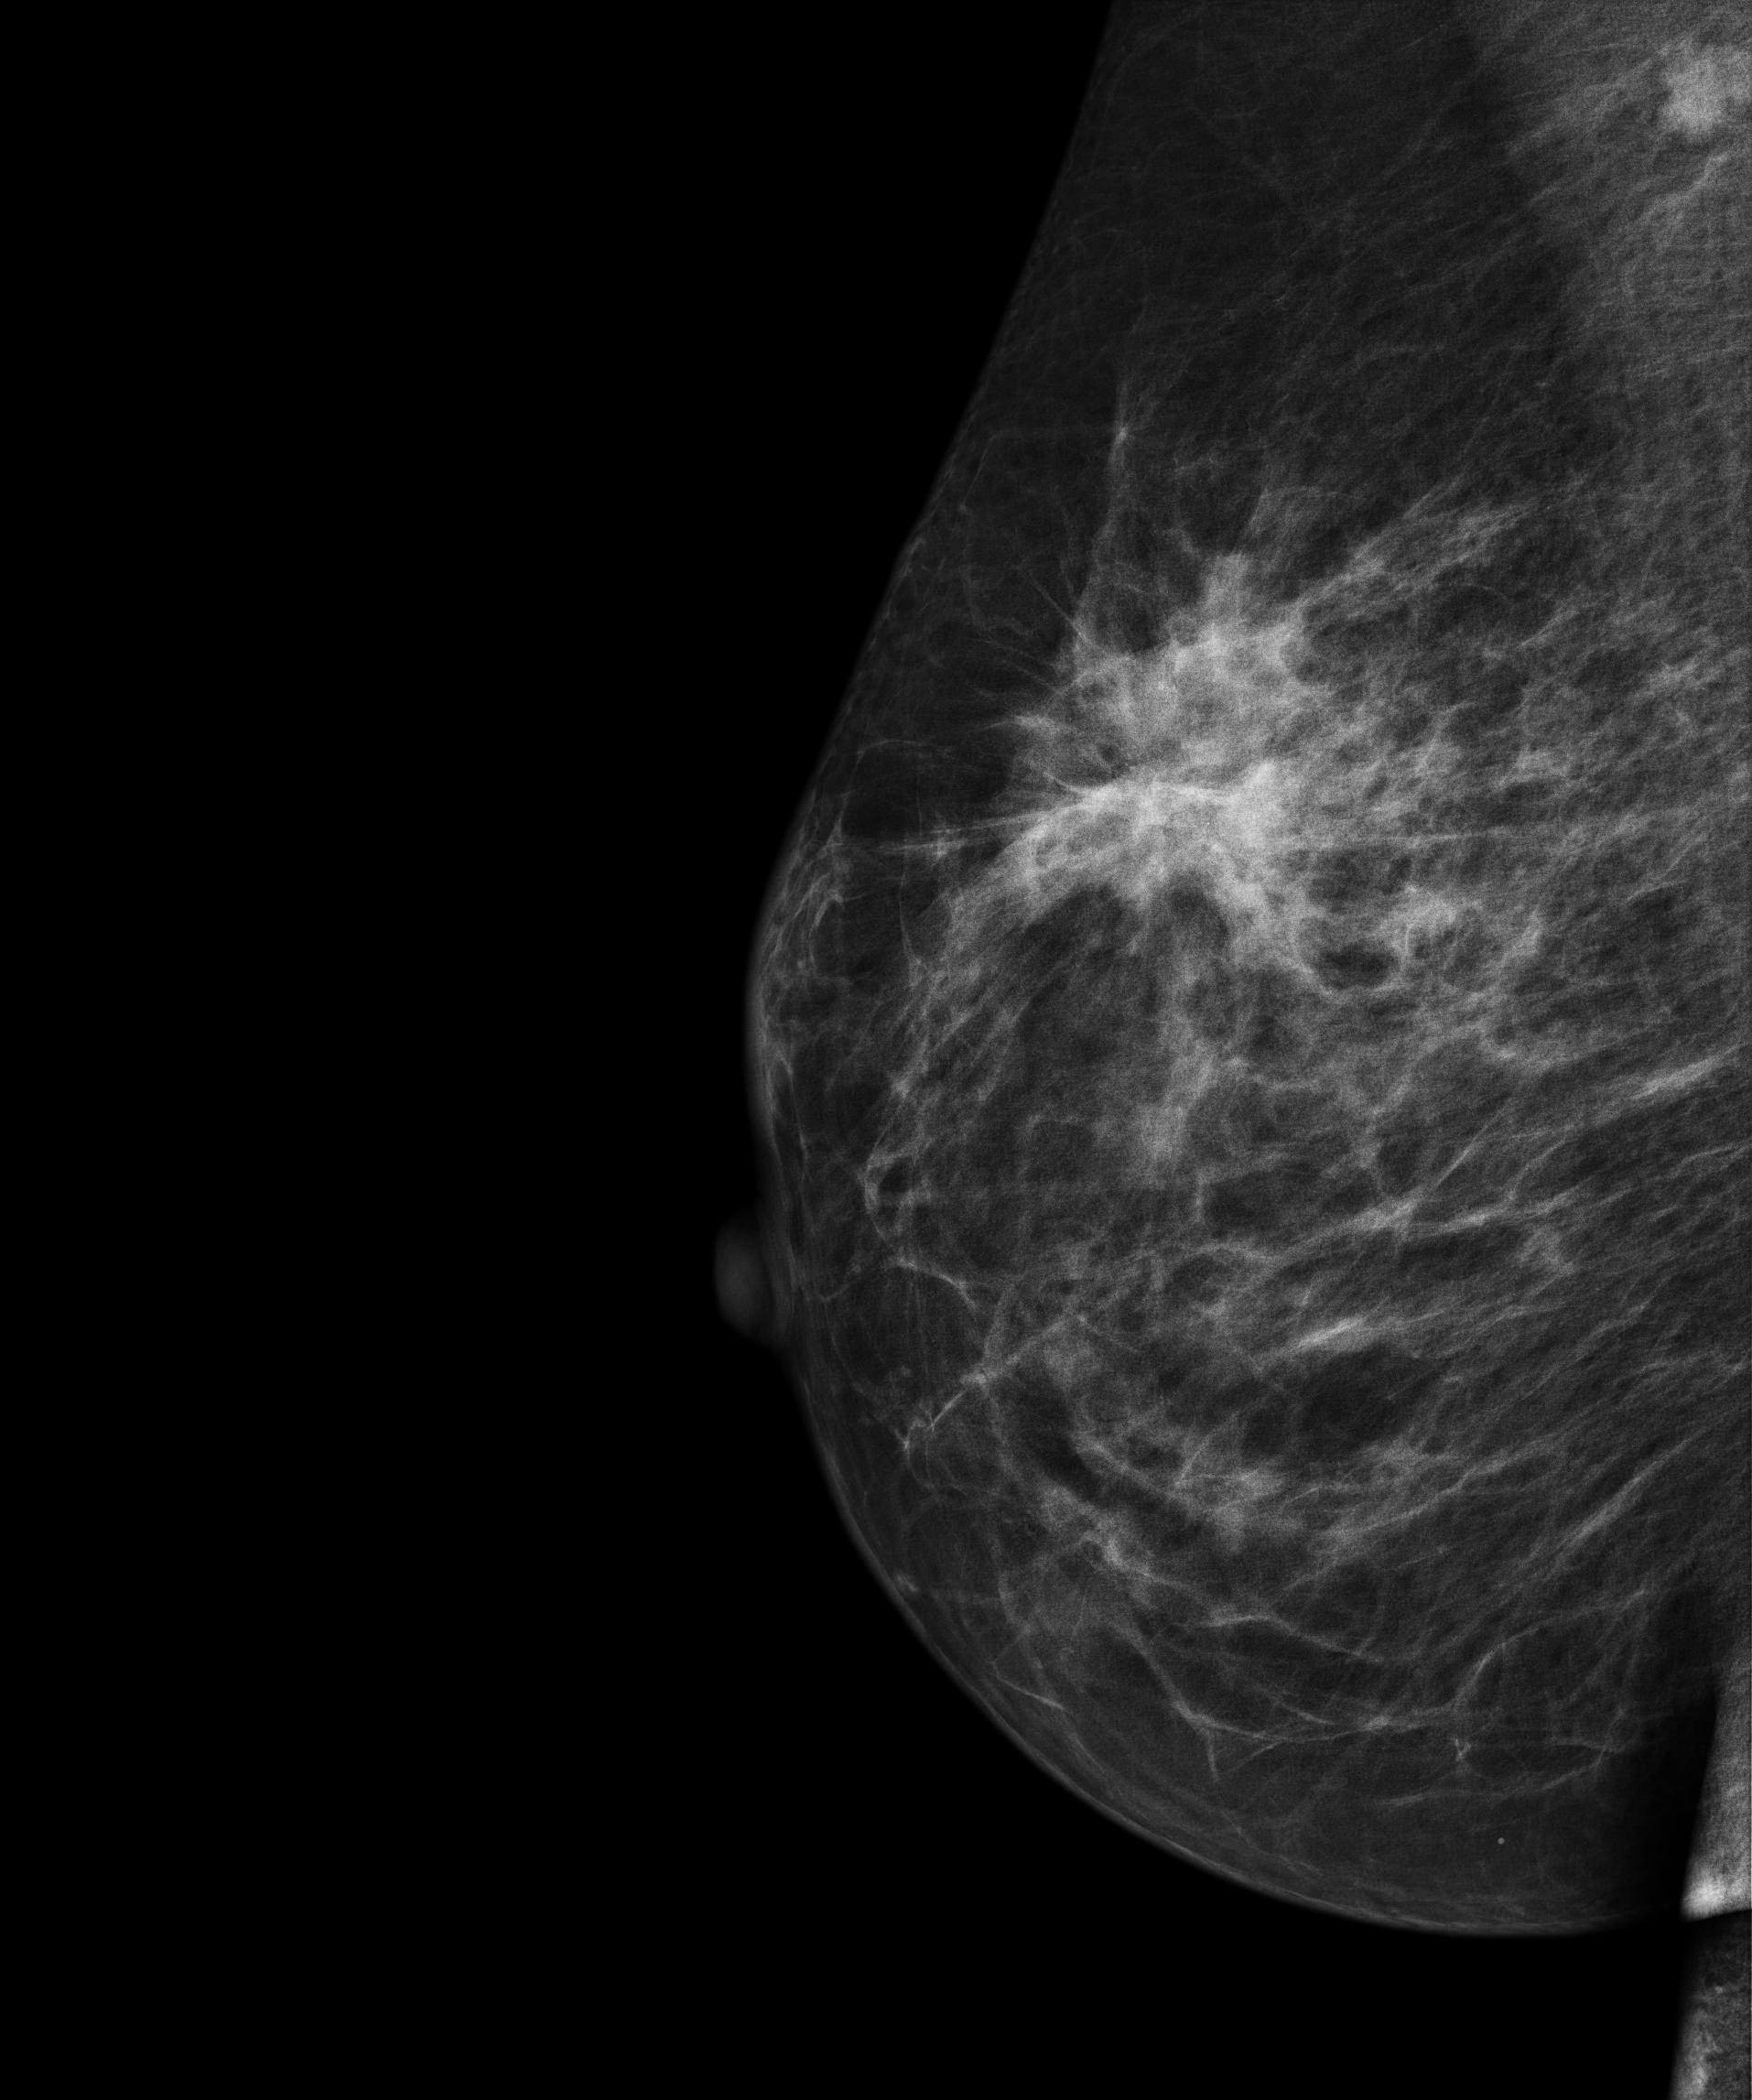
Mammogram — right MLO. Patient age 51.
This breast has a mass, biopsy-proven malignant. Molecular subtype: luminal A.